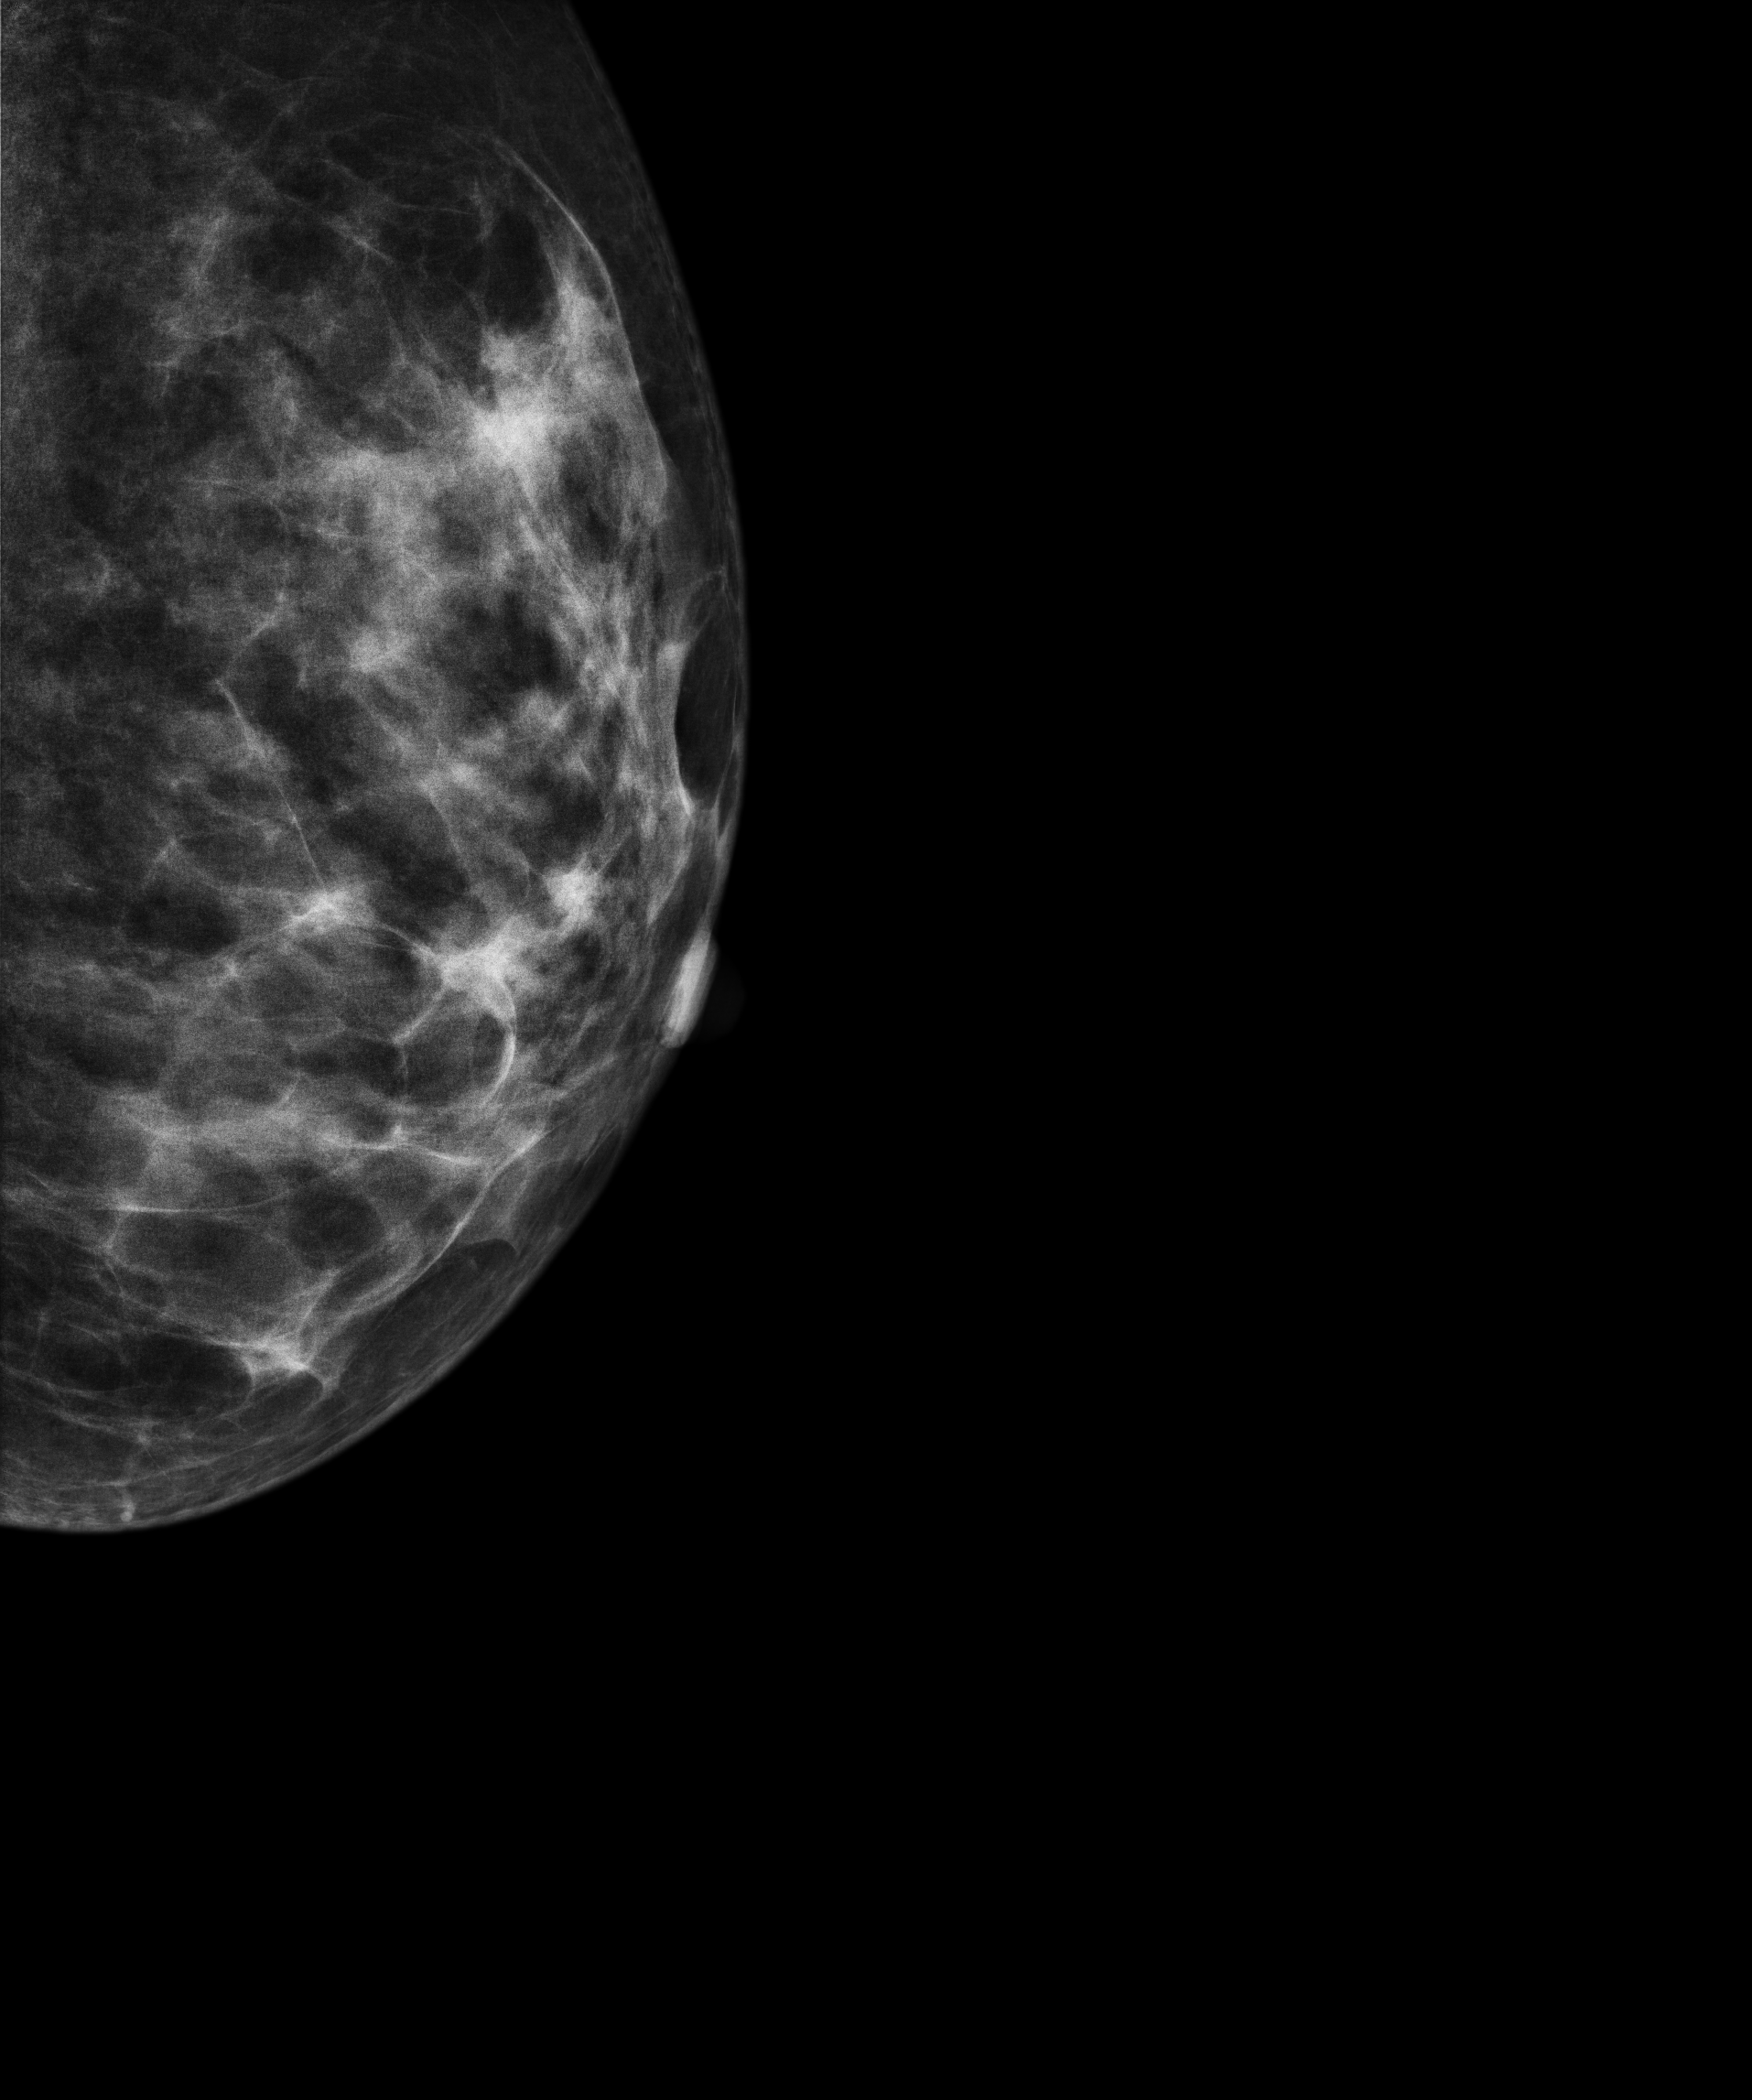
Cranio-caudal mammogram of the left breast. 39 y/o patient.
Contralateral breast — no documented abnormality on this side.